Right-breast mammogram, MLO. Patient age 47.
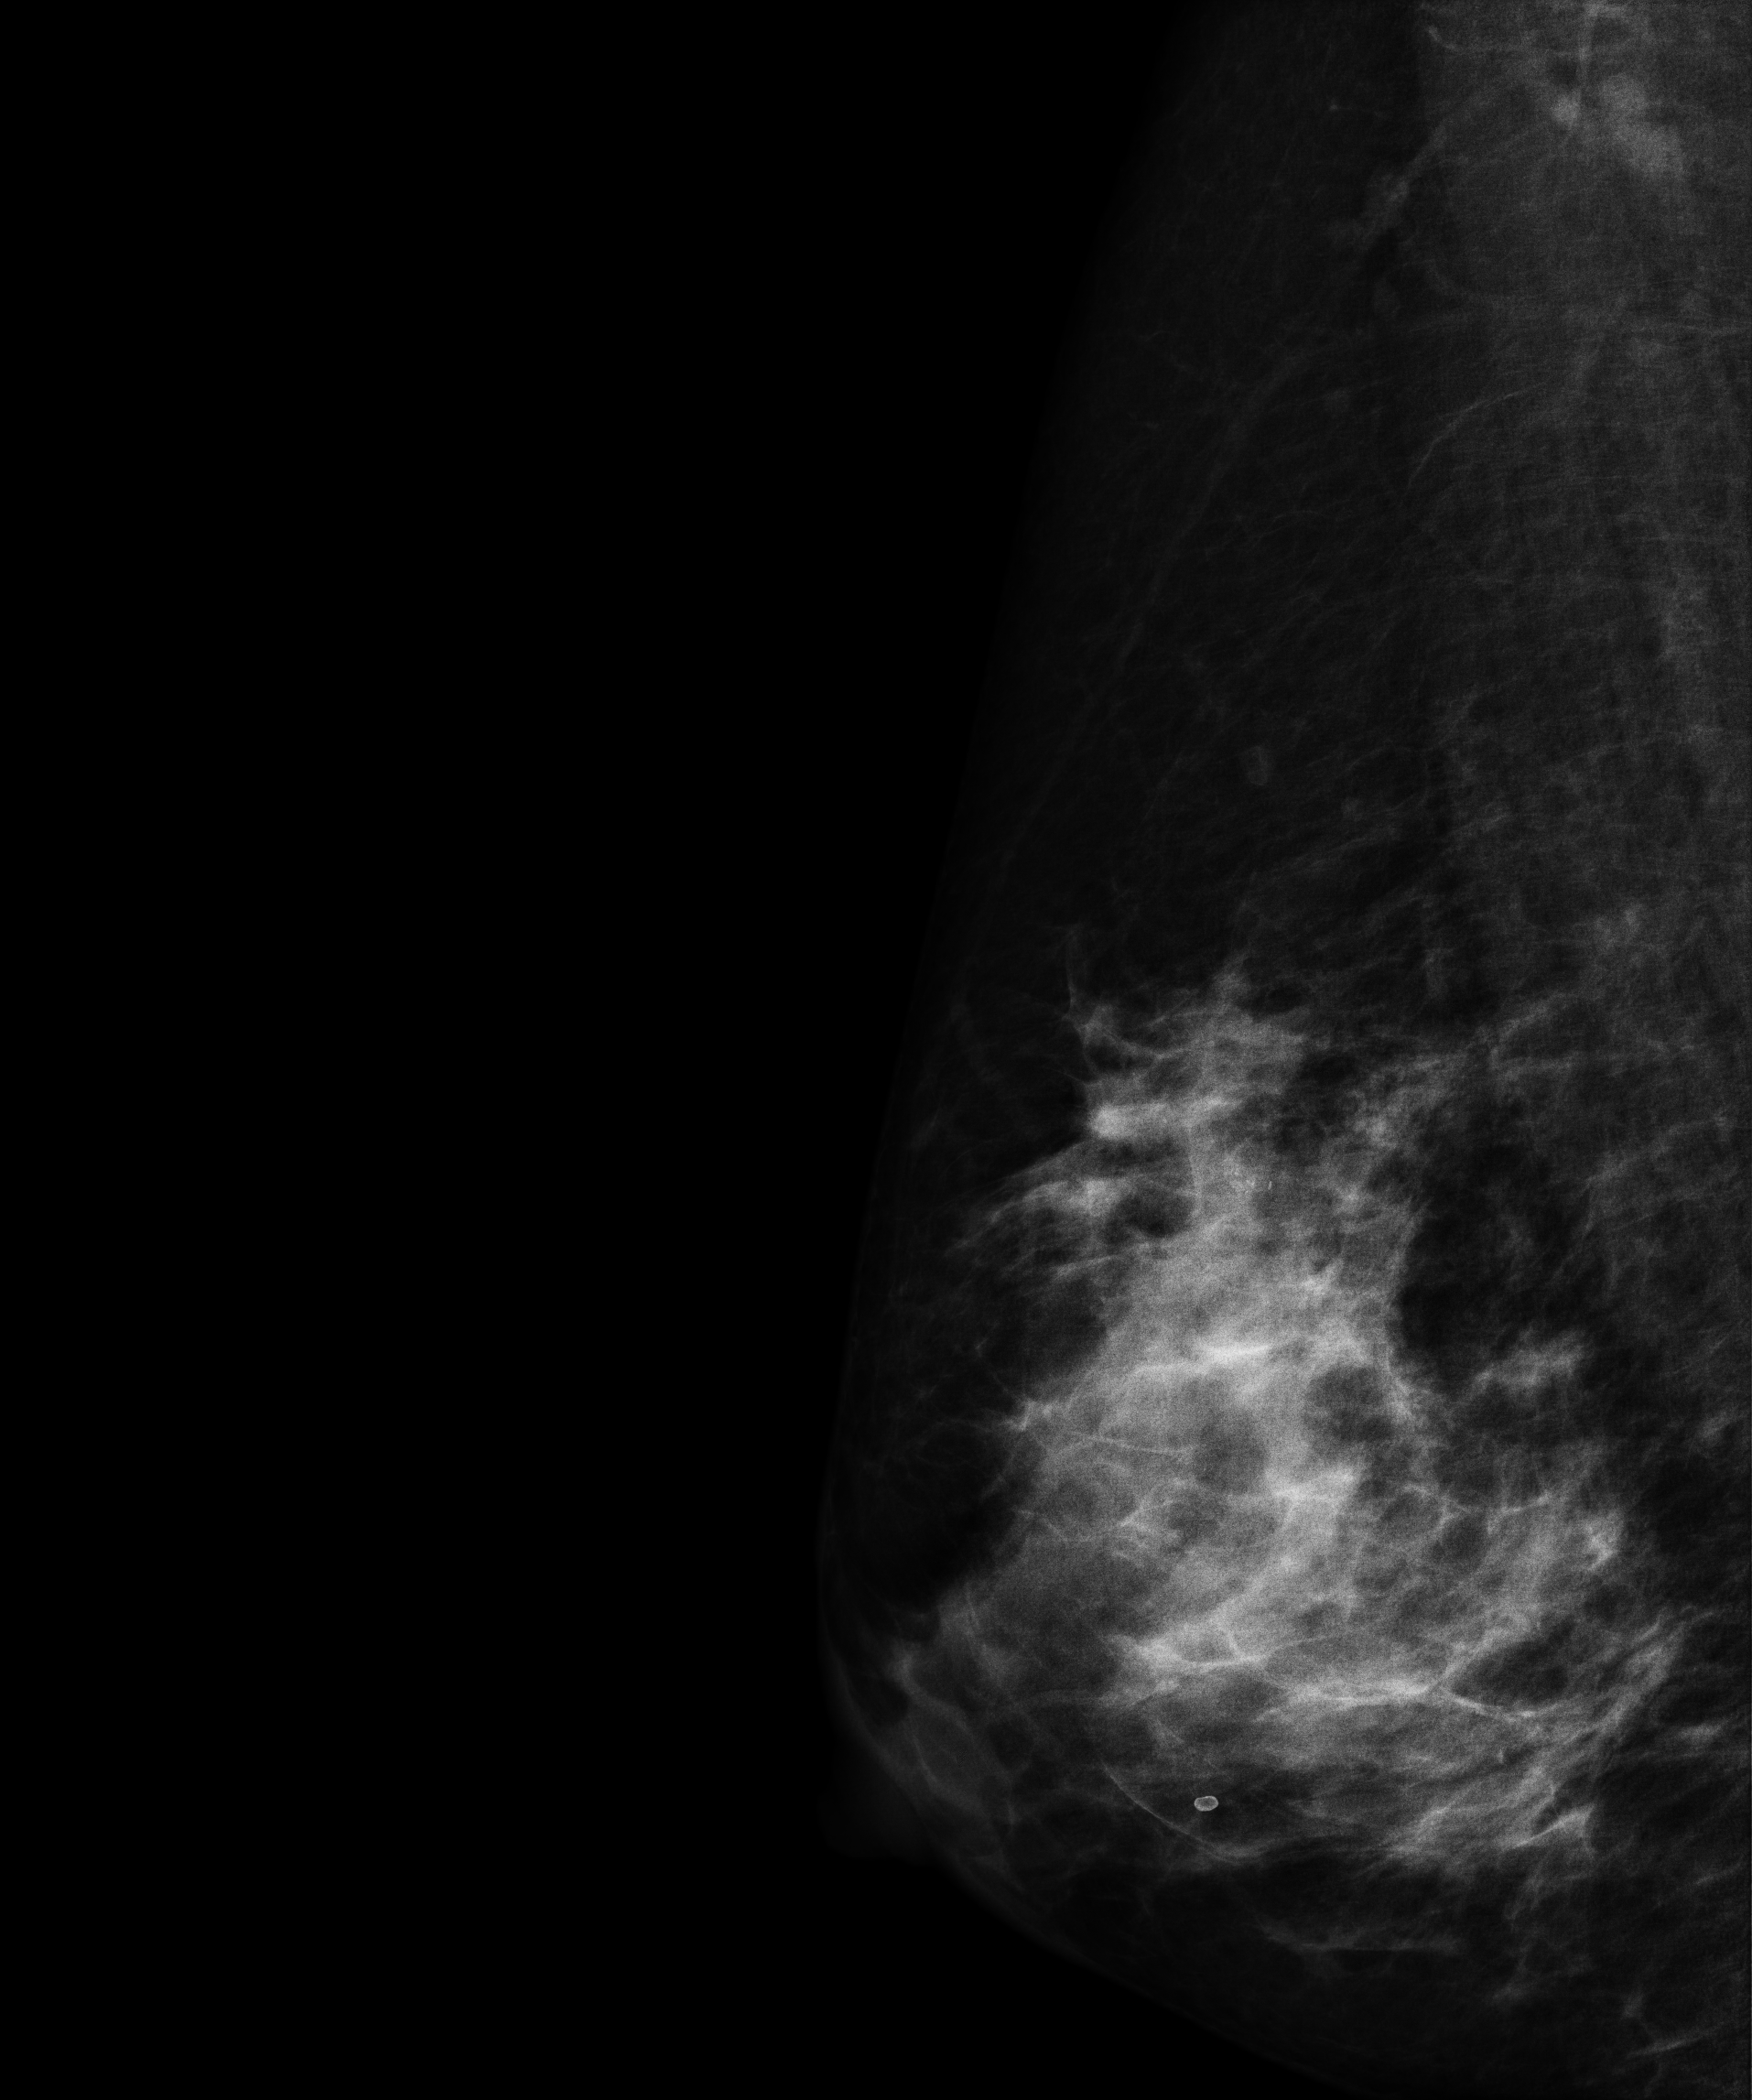
This breast has a mass and calcifications, biopsy-confirmed malignant. Molecular subtype: luminal B.